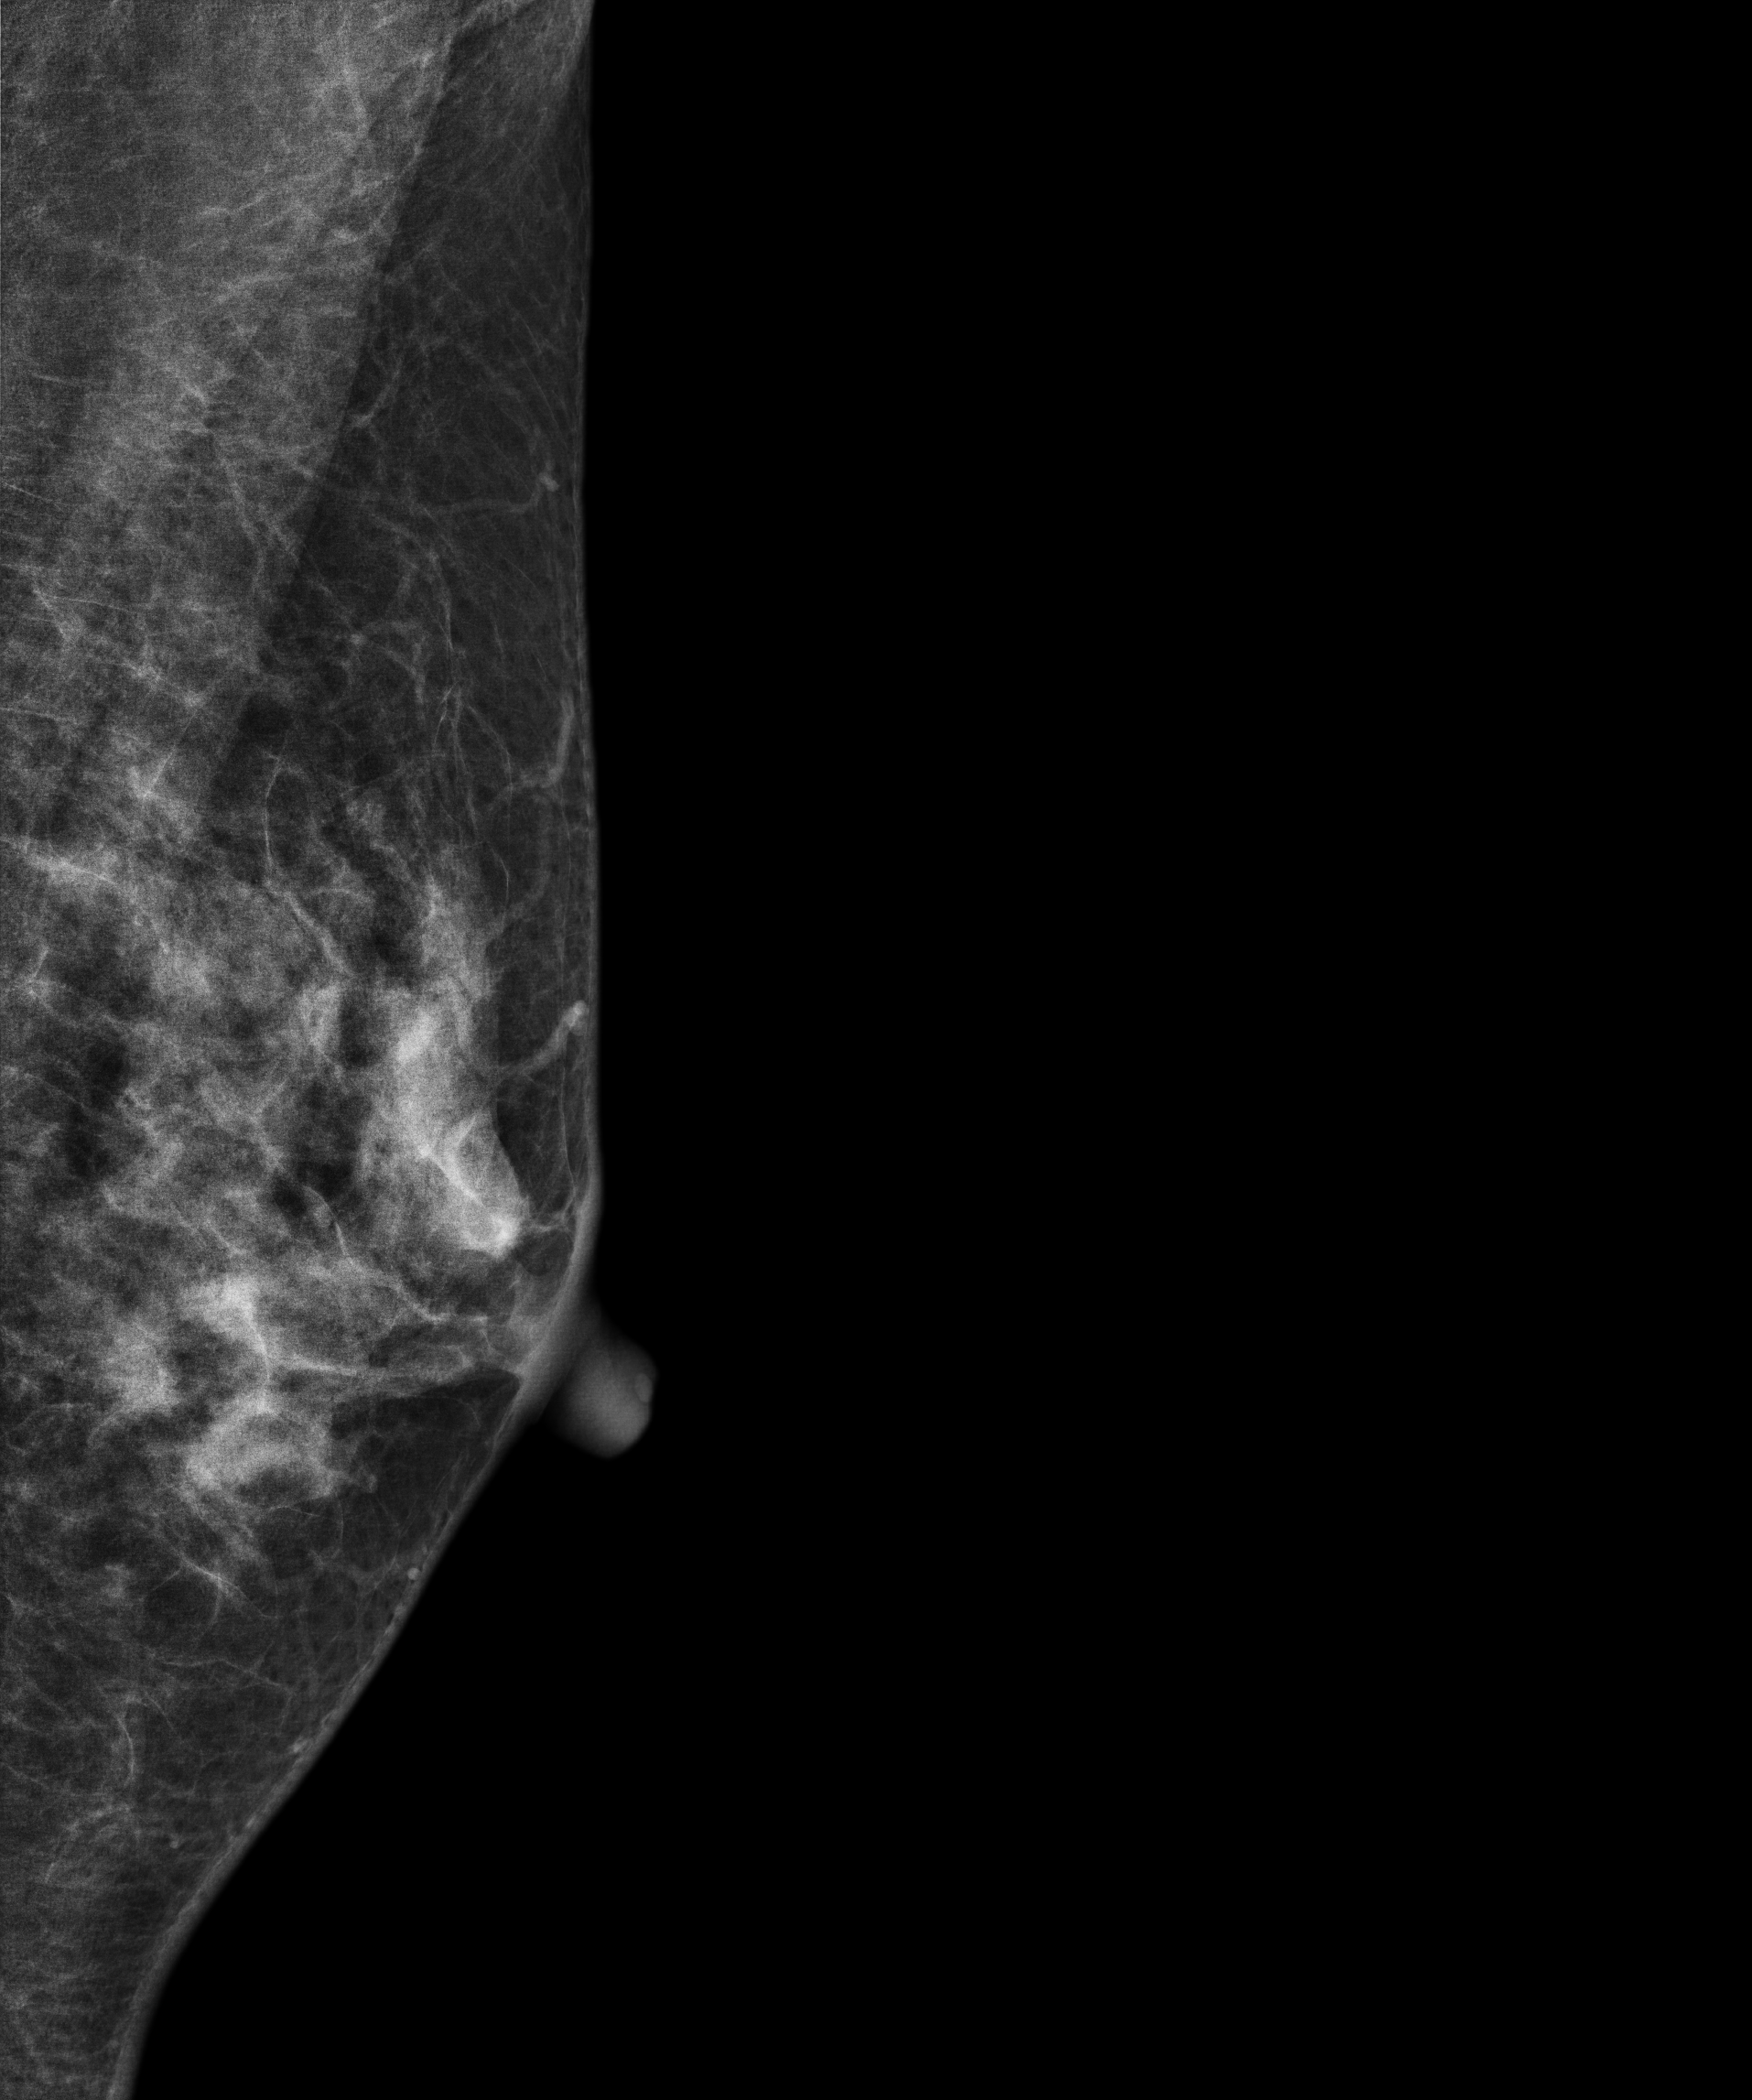
Mammogram — left medio-lateral oblique. 44-year-old patient.
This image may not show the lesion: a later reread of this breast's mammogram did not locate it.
This breast has a mass, biopsy-confirmed benign.